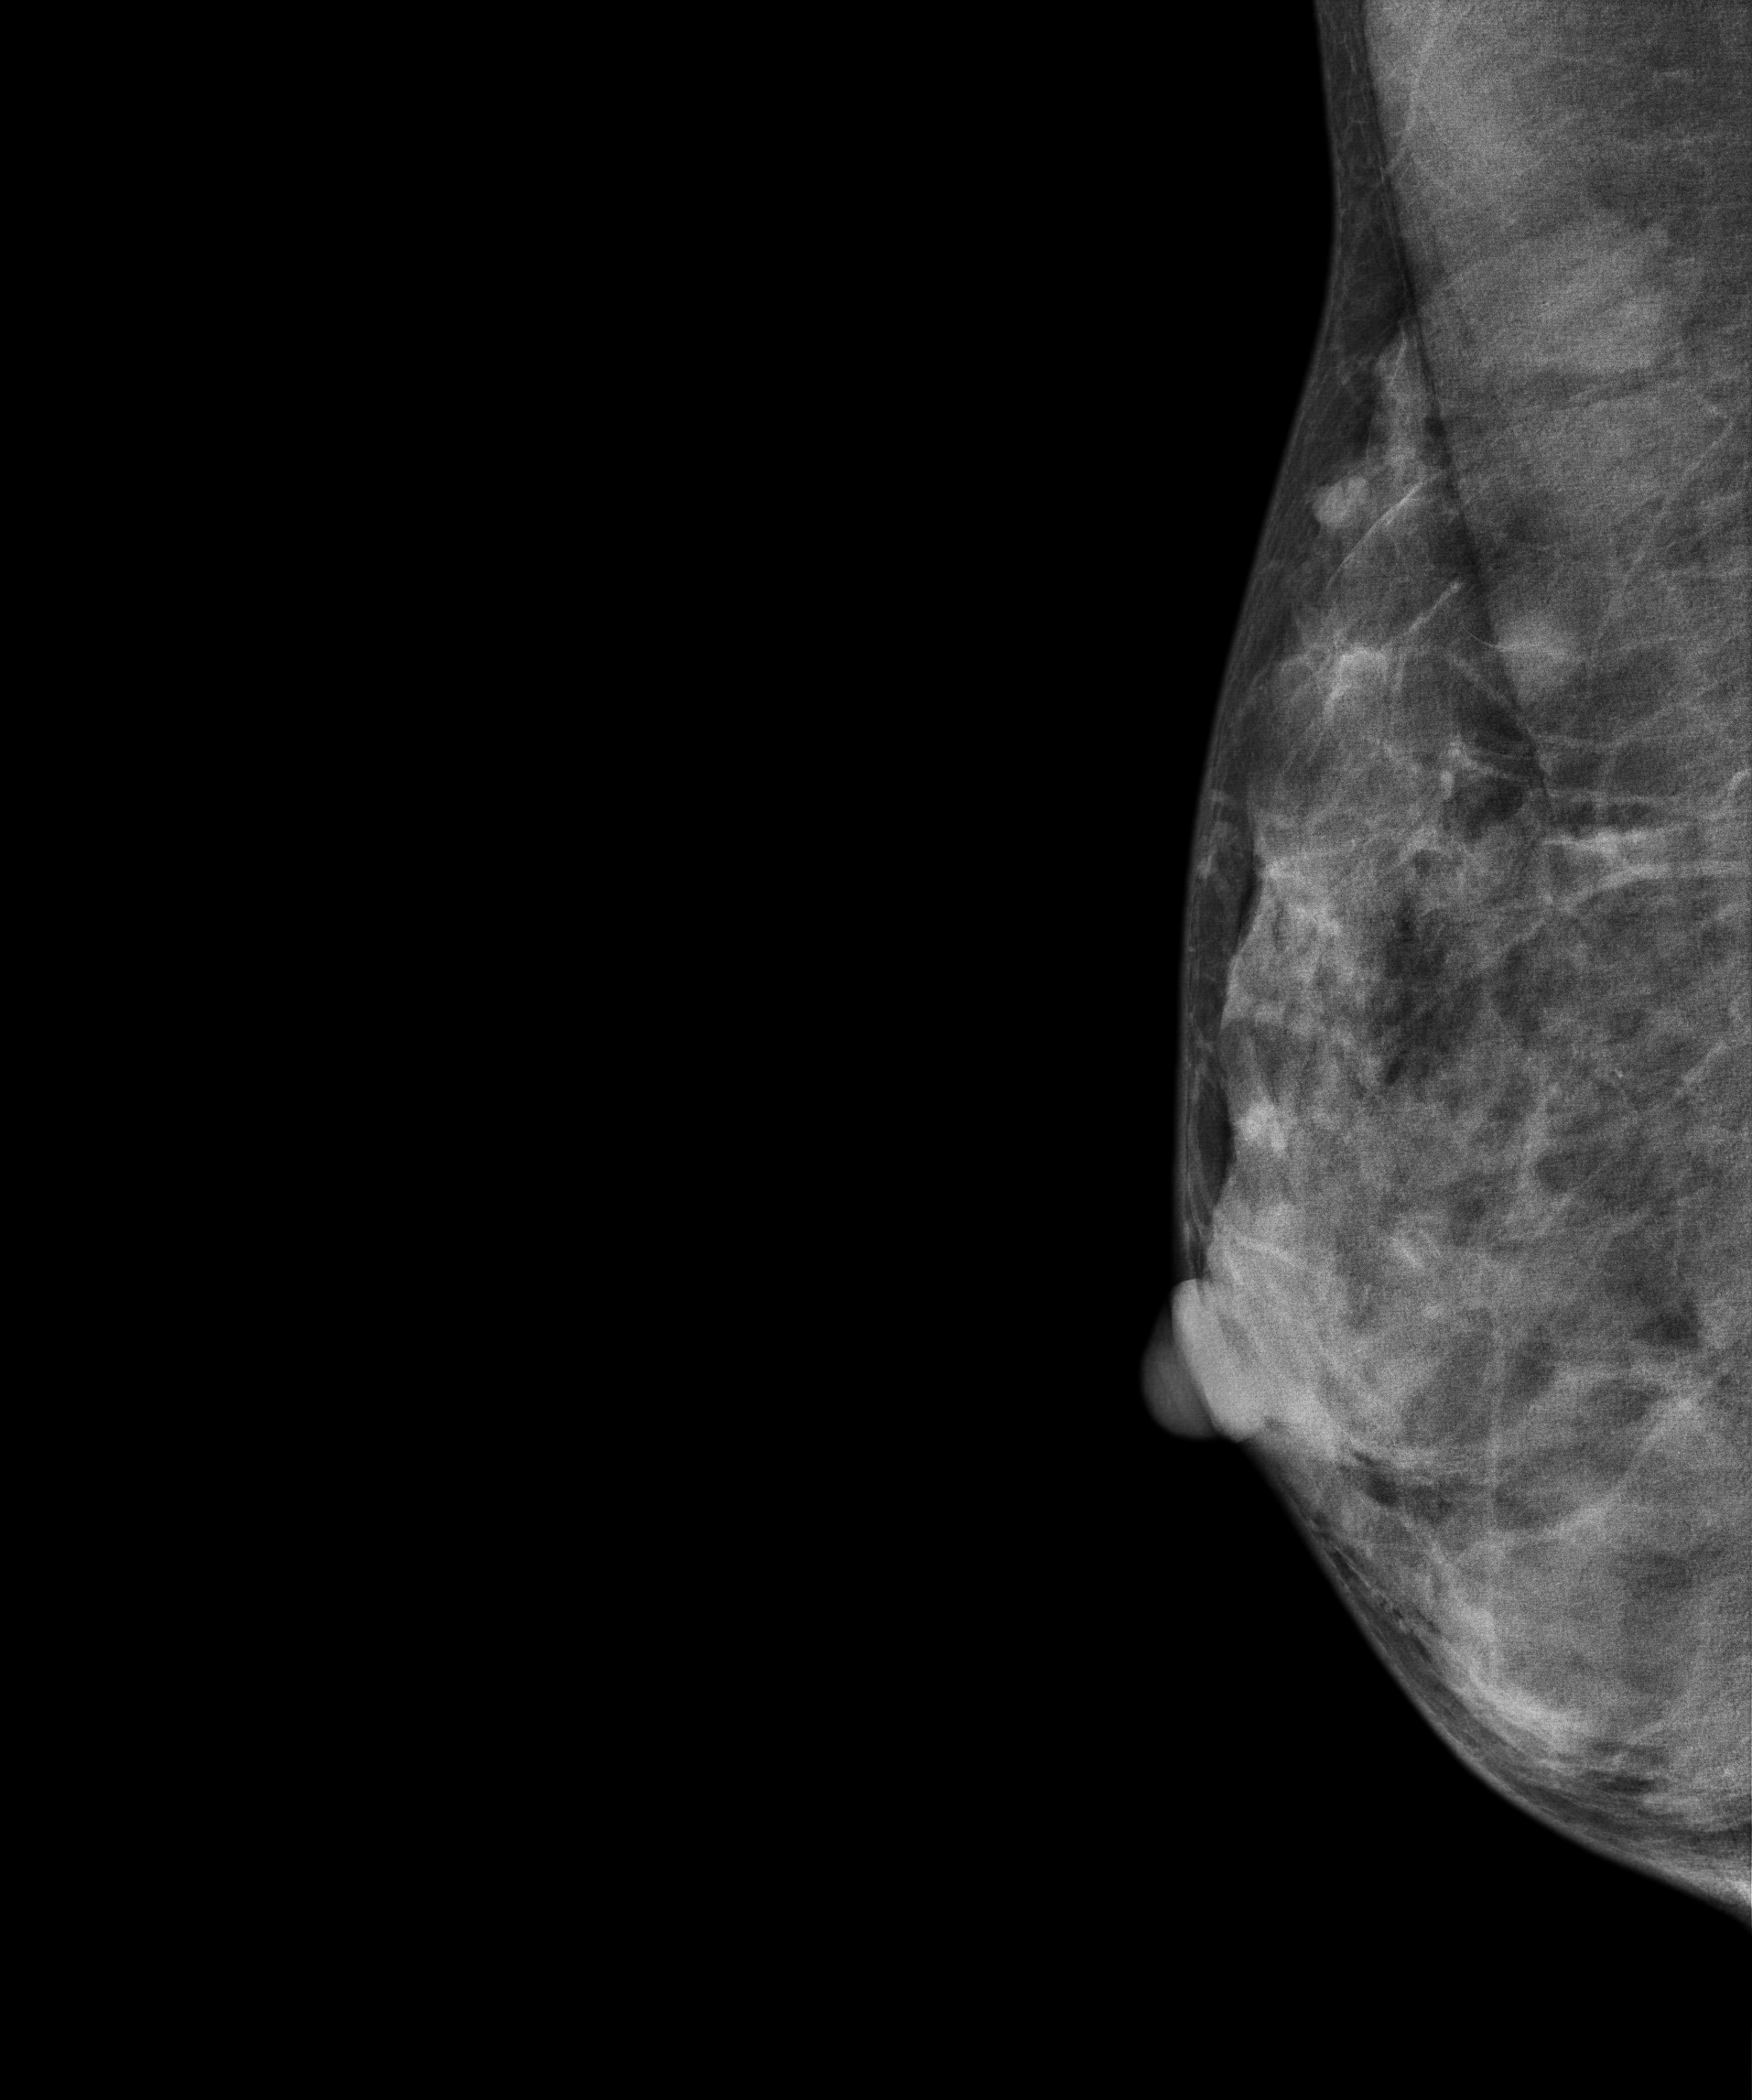
Mammogram, right breast, medio-lateral oblique view. 41-year-old patient.
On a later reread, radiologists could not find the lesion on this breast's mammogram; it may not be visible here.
This breast has a mass, biopsy-confirmed benign.